Left-breast mammogram, MLO. 39-year-old patient.
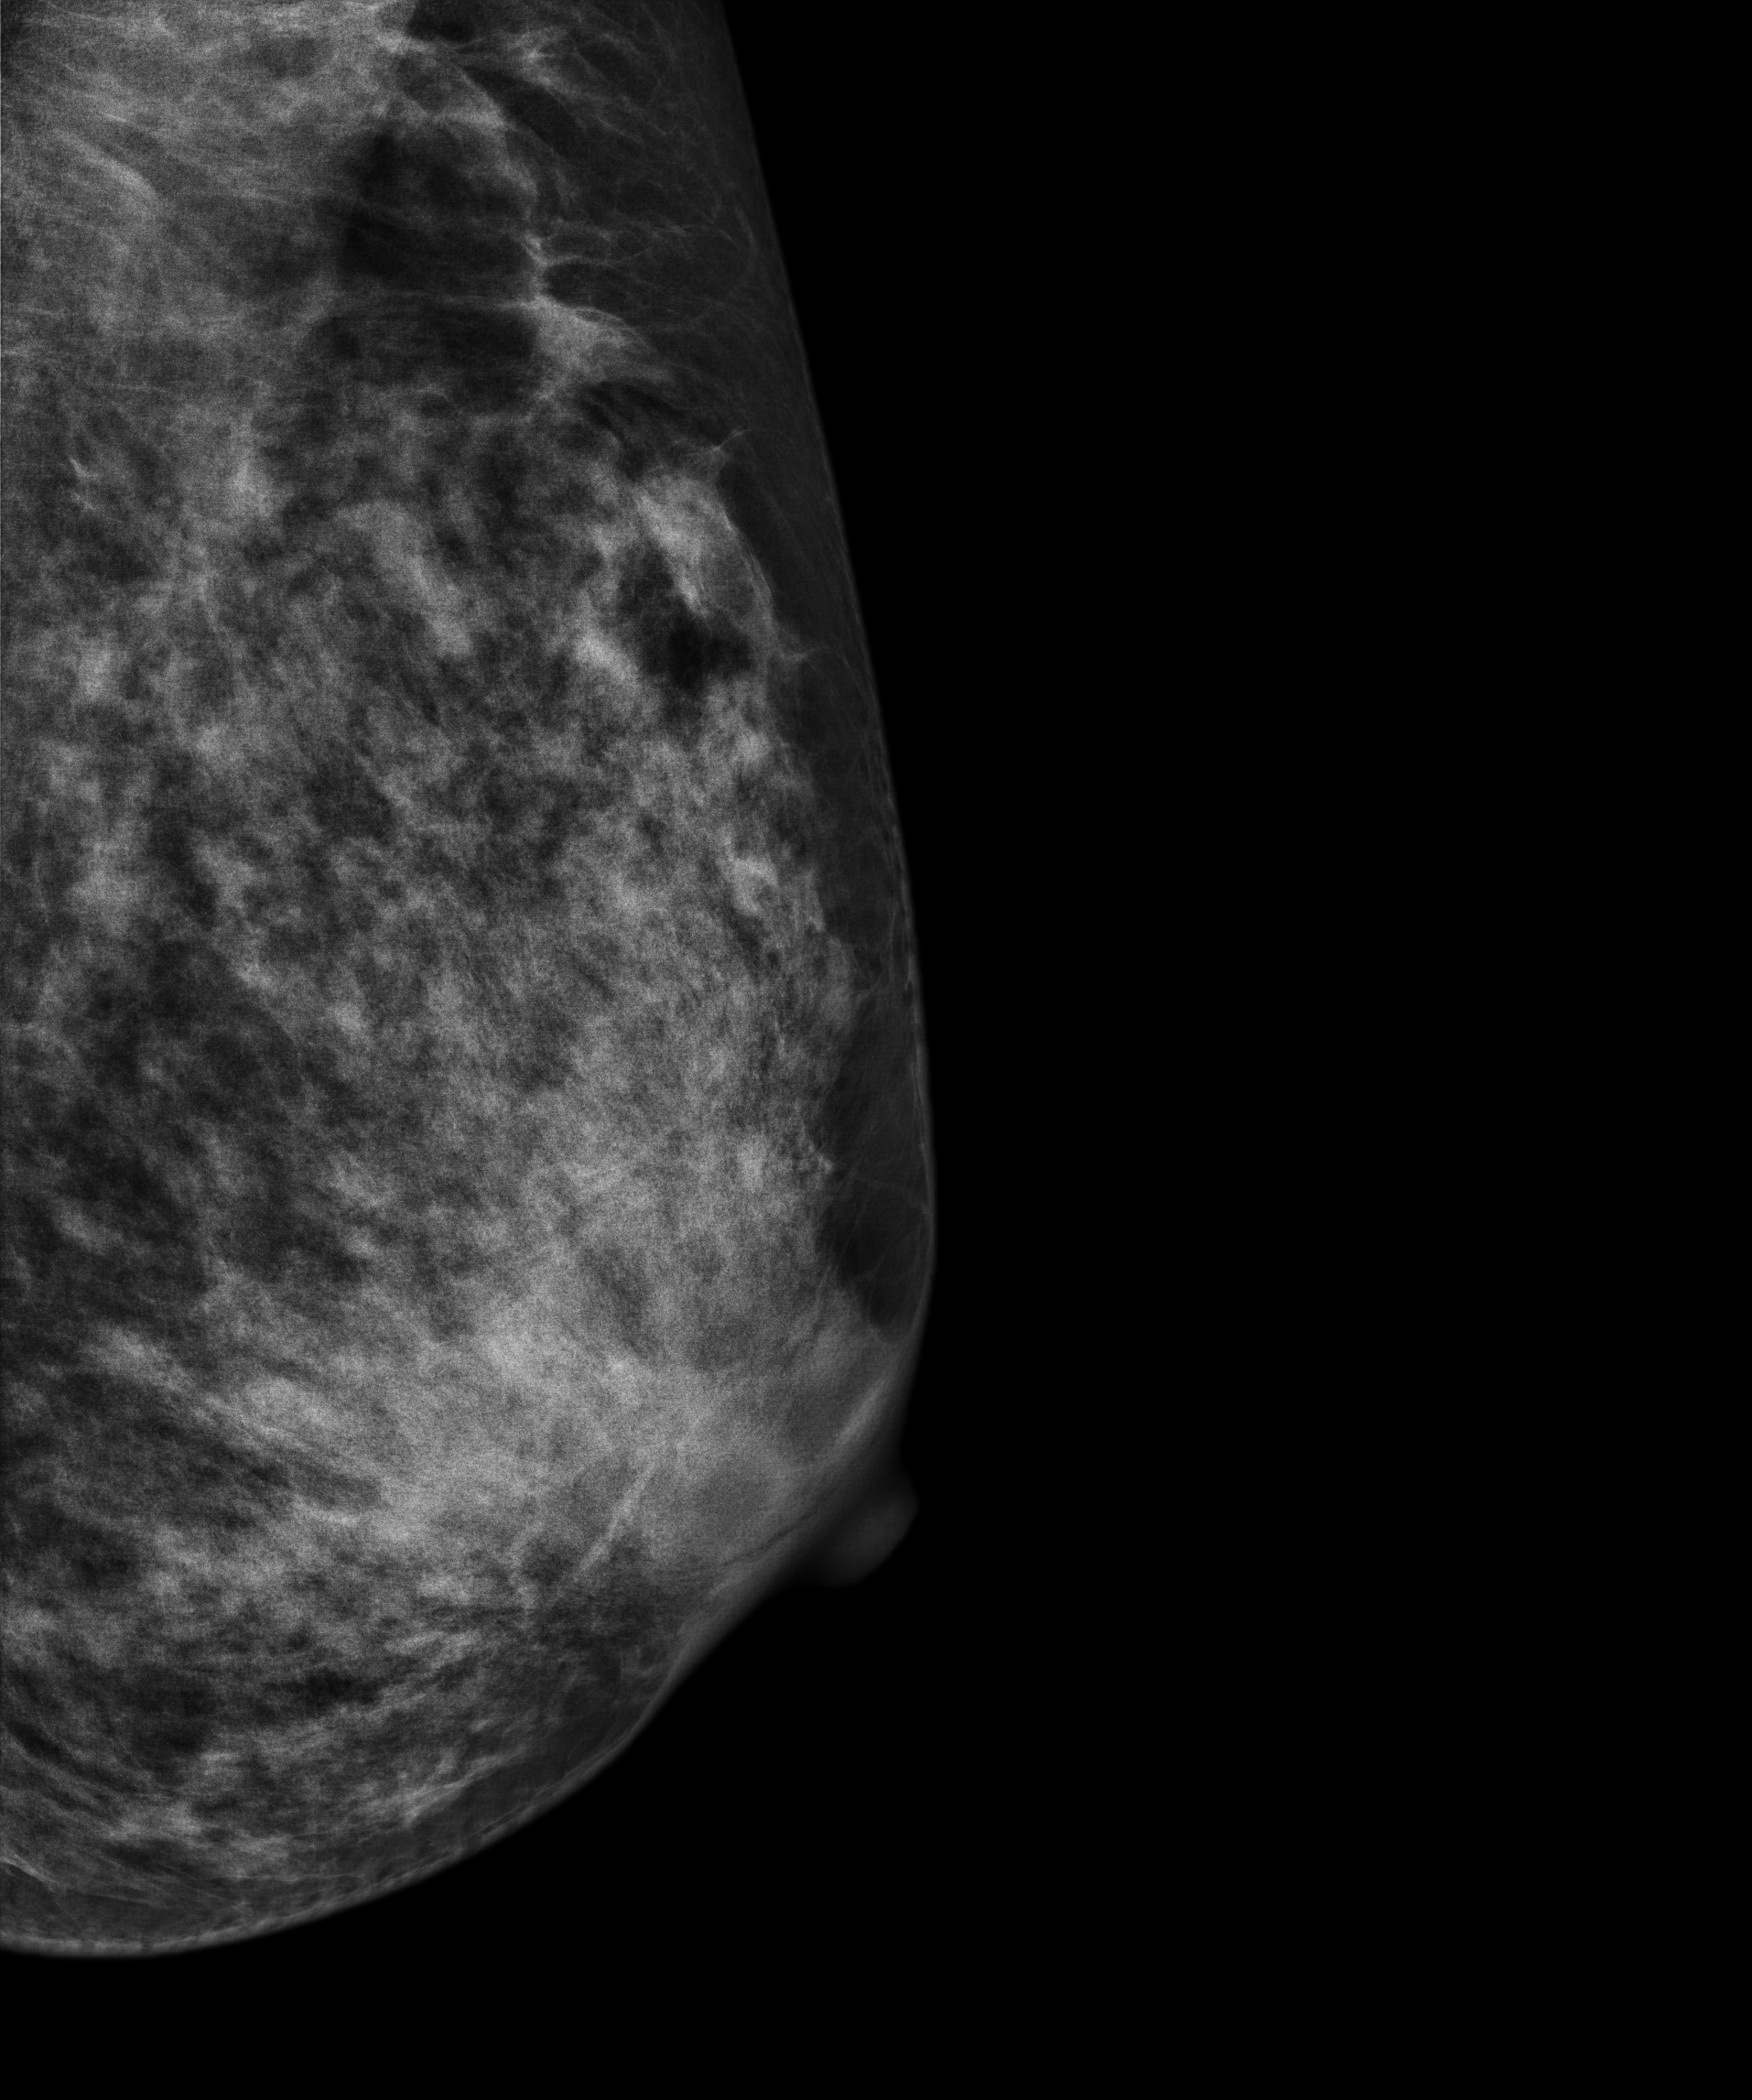
Contralateral breast — no documented abnormality on this side.